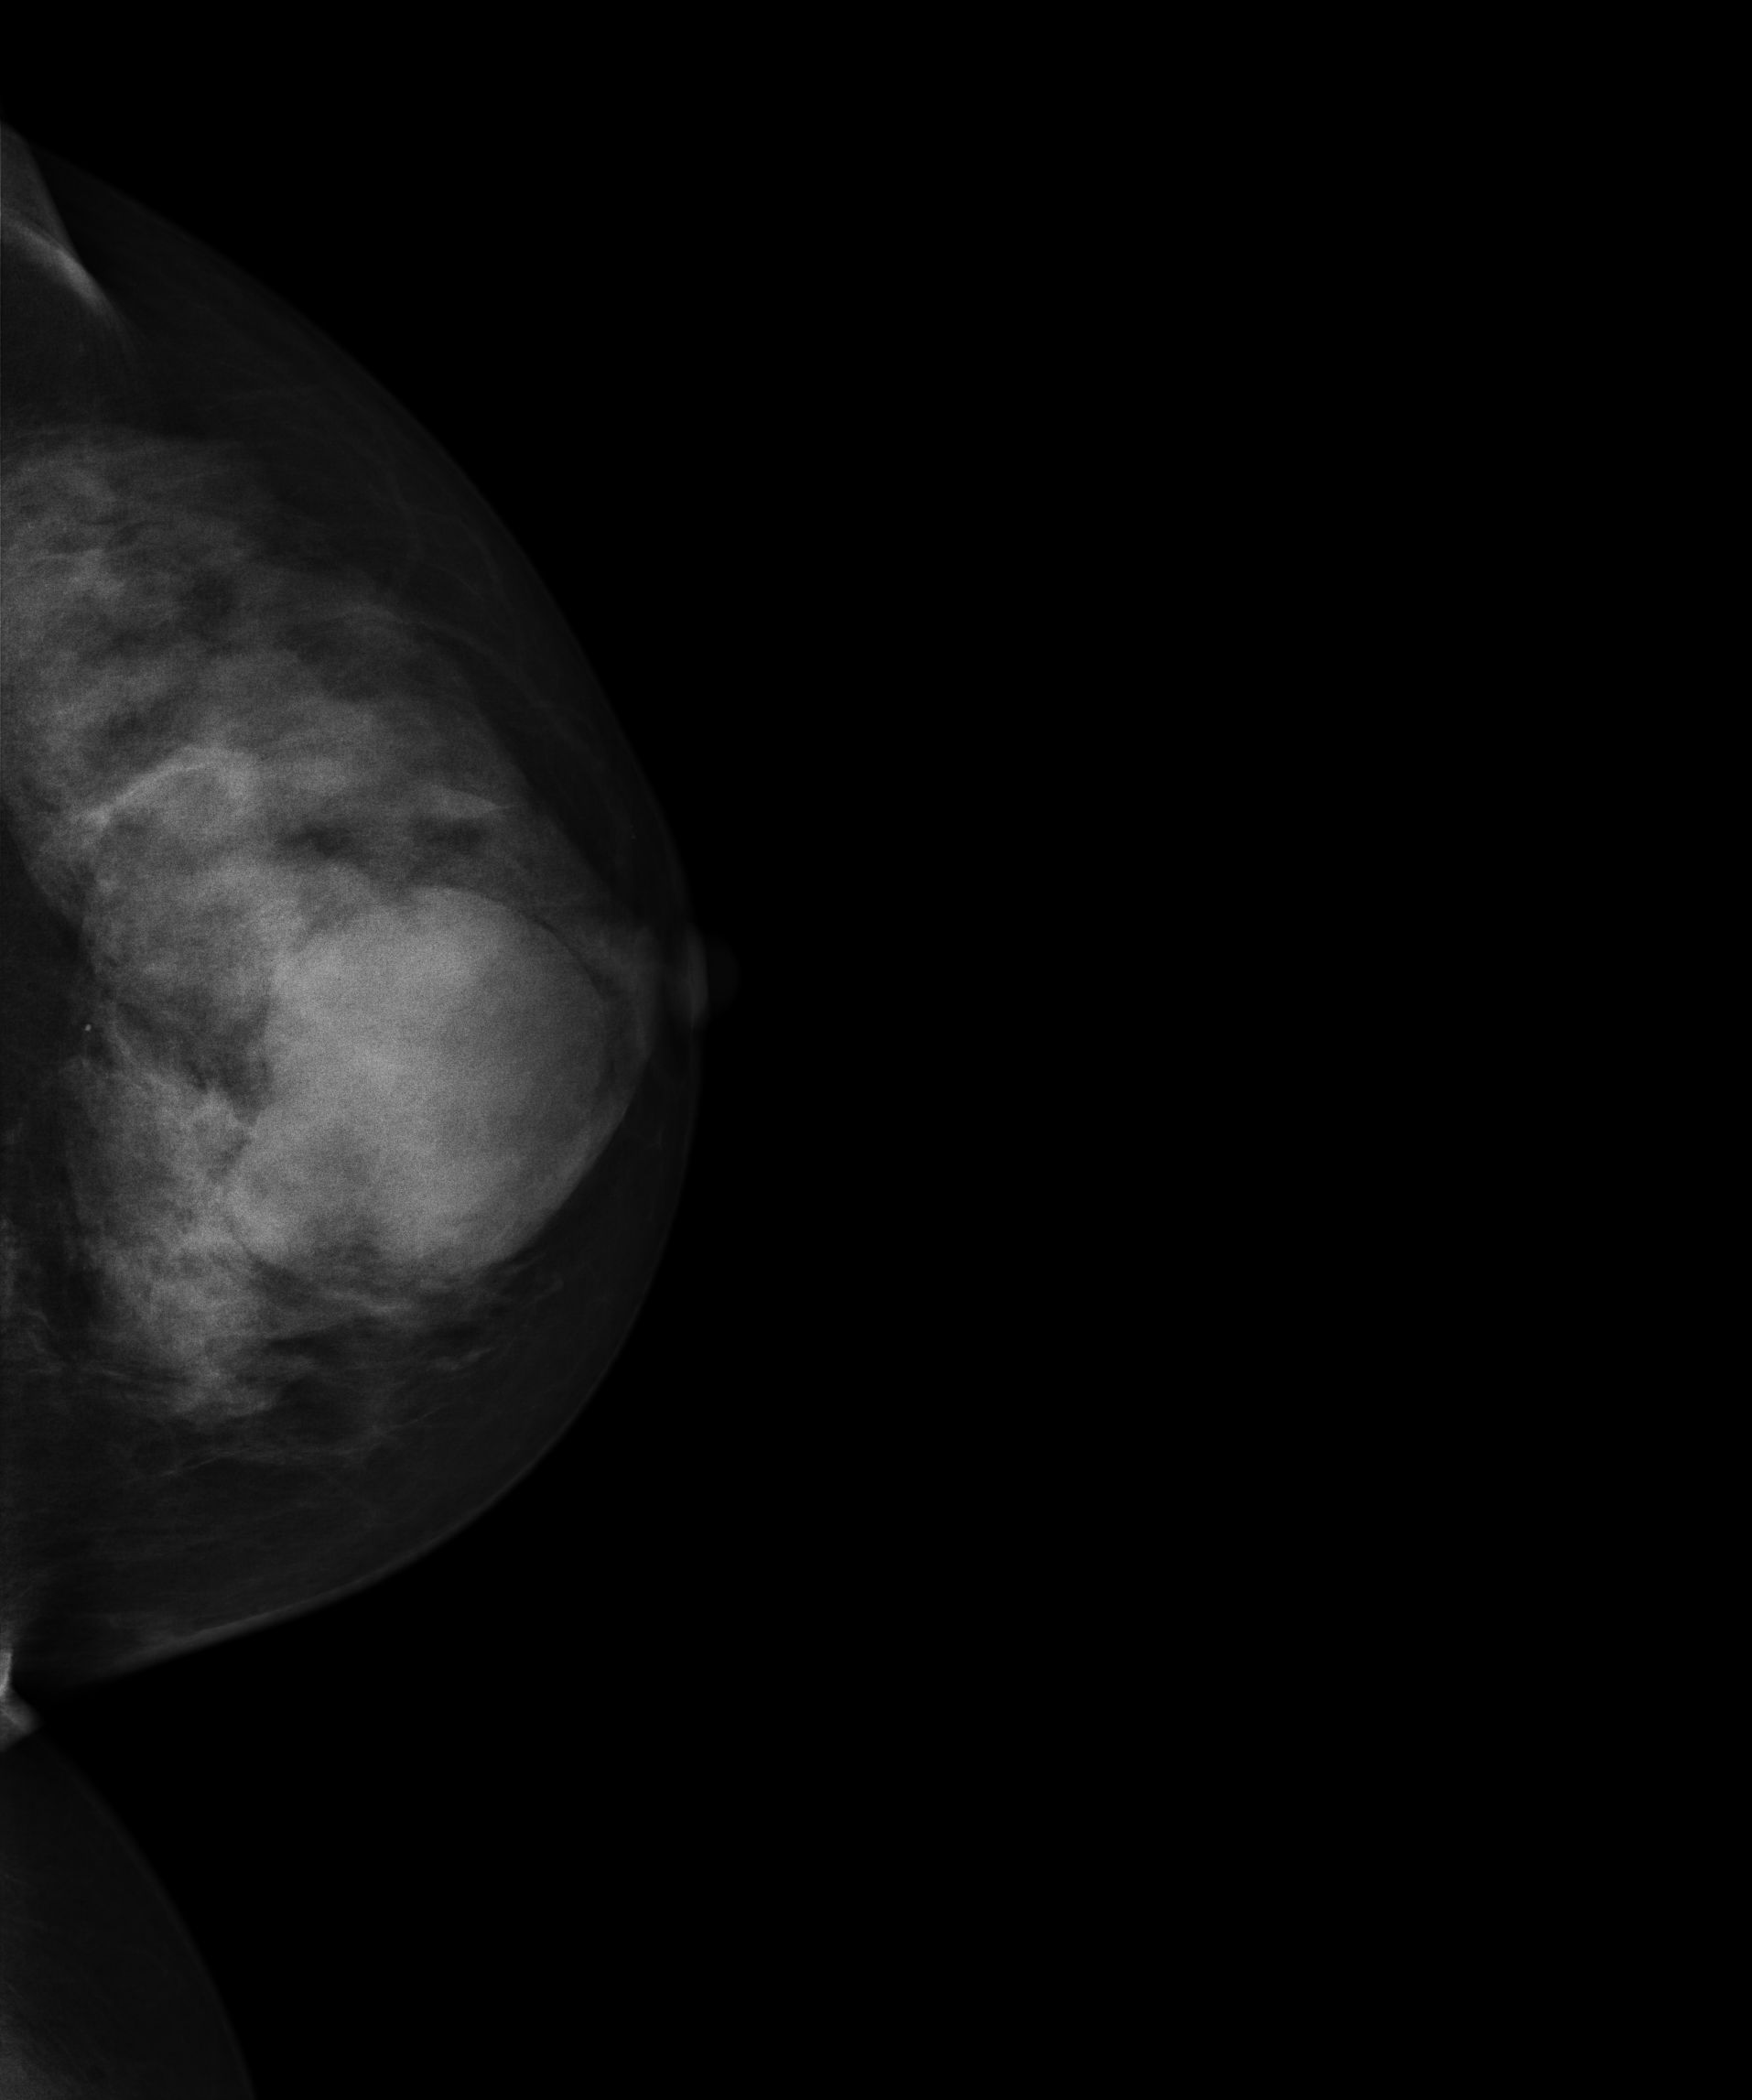
Digital mammography. Left breast, CC projection. Patient age 54.
This breast has a mass, pathology-confirmed malignant.